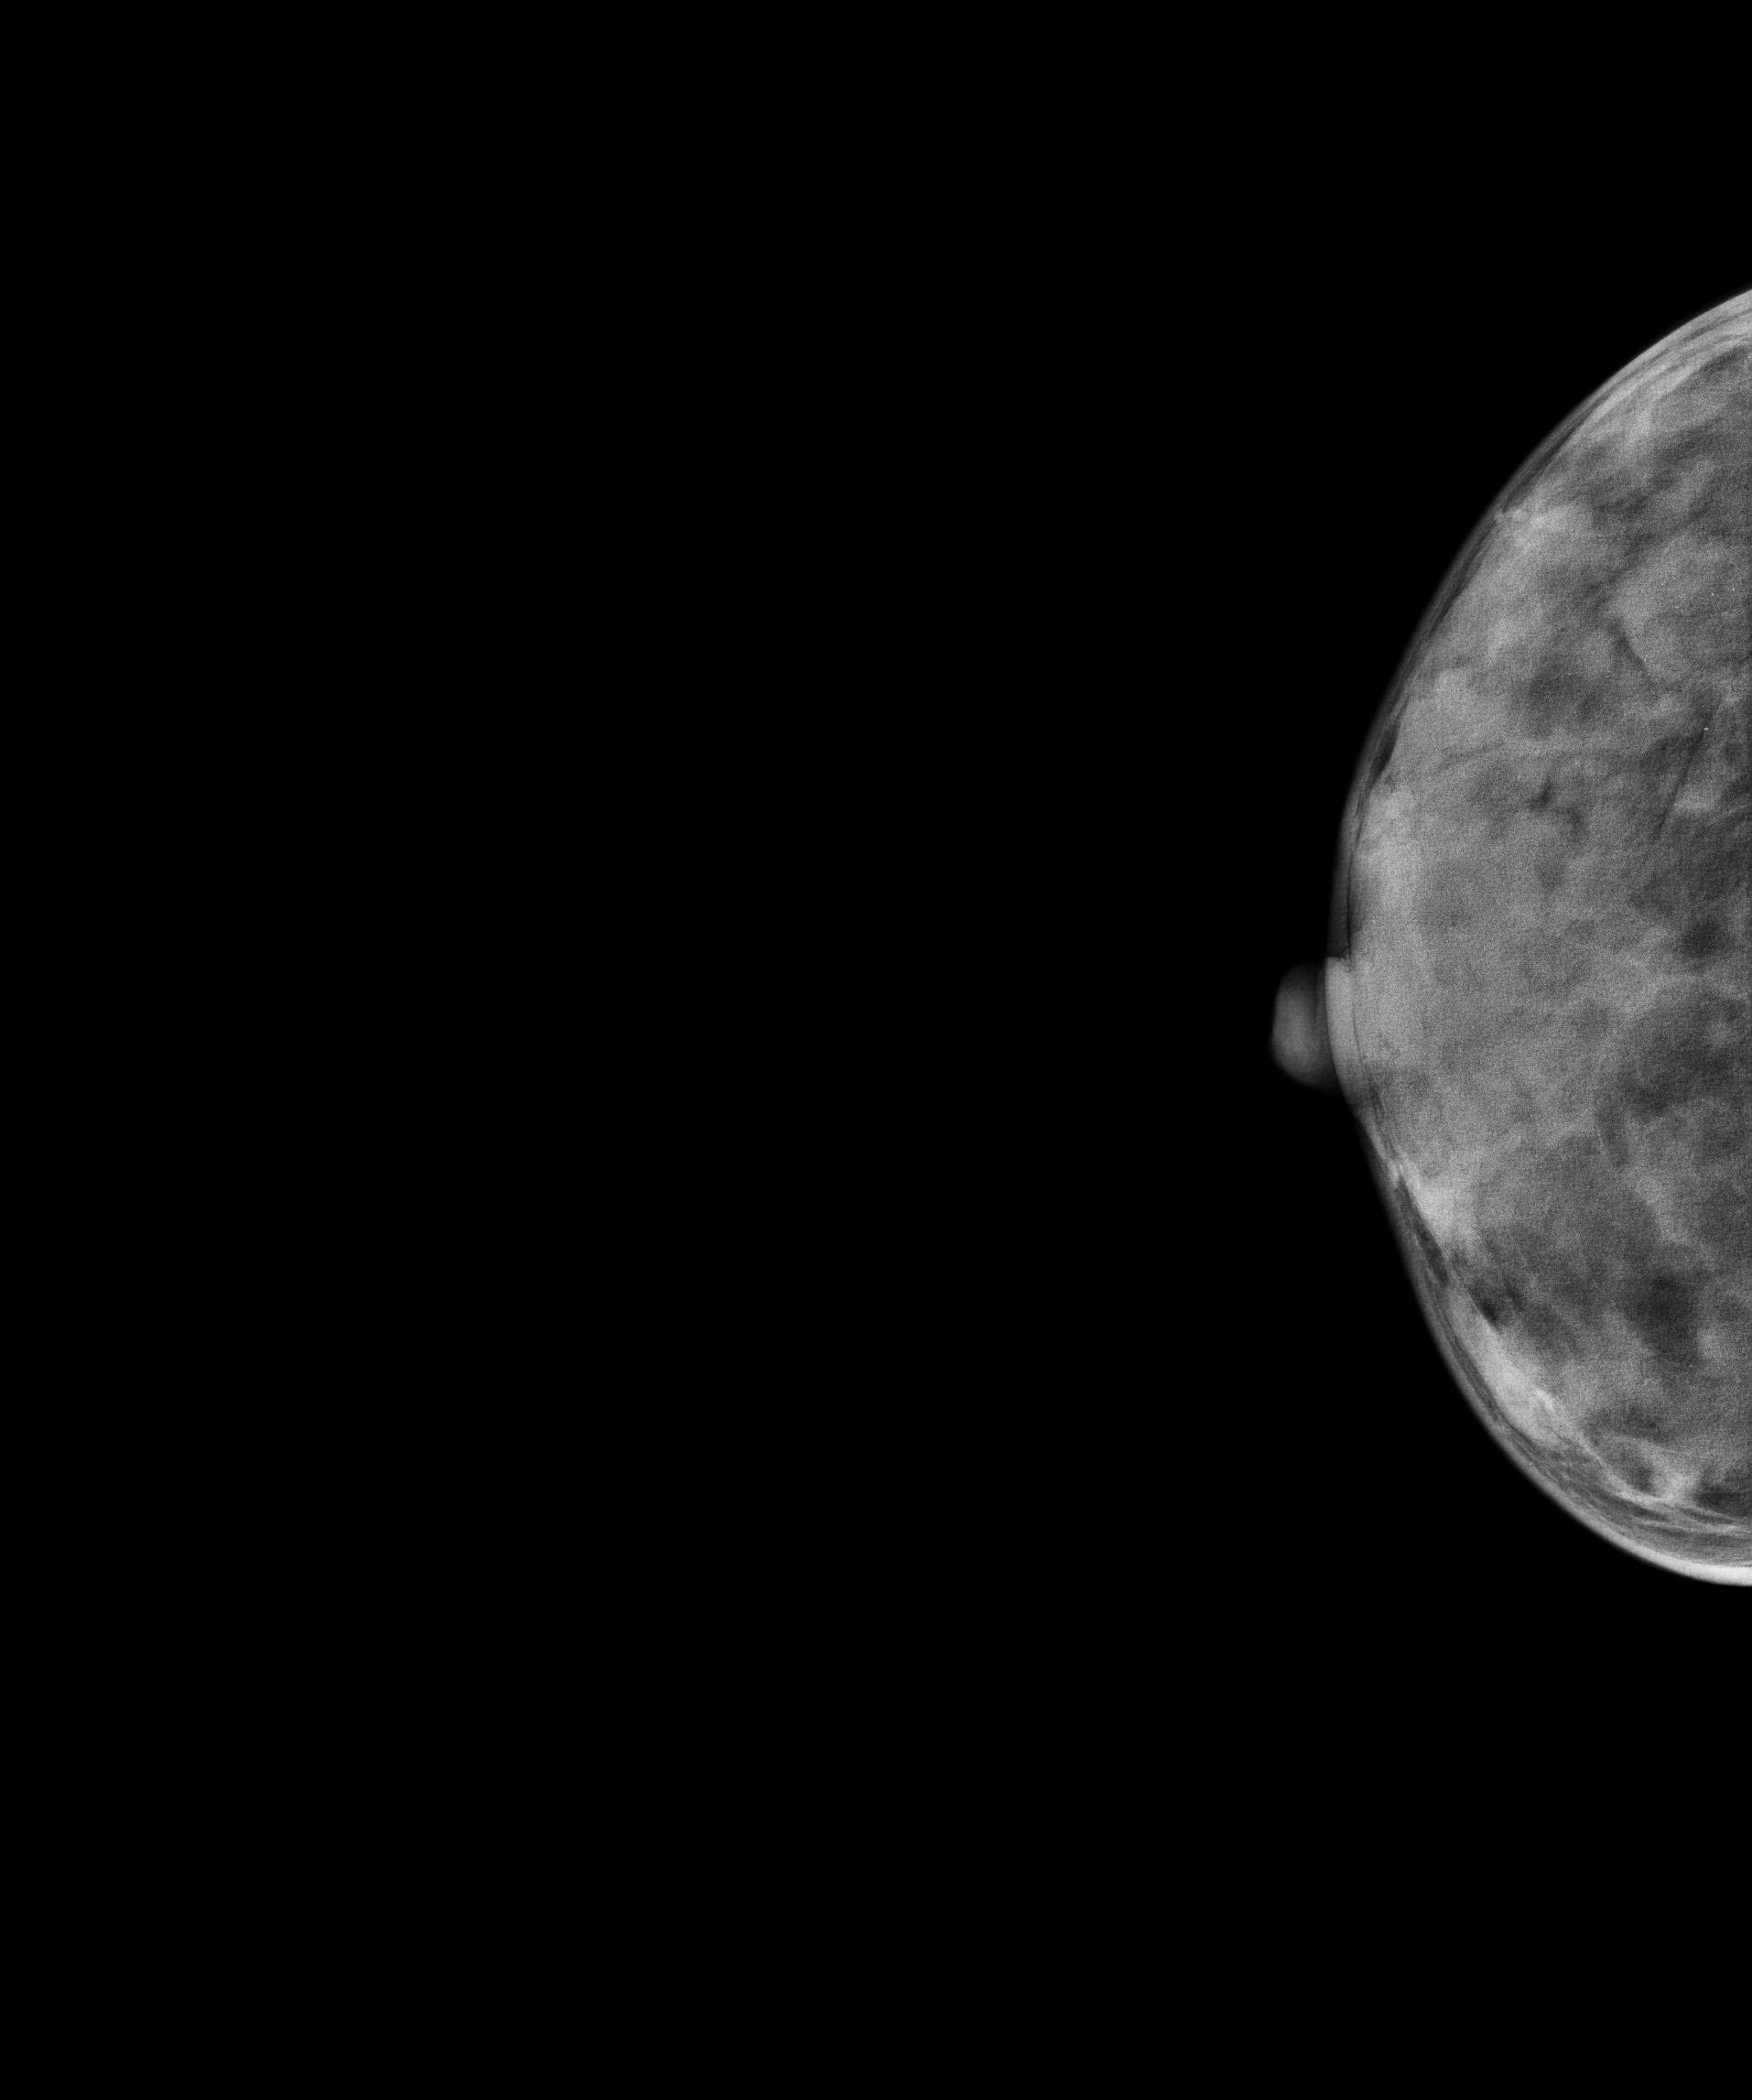
Mammogram, right breast, cranio-caudal view. Patient age 41.
This breast has a mass and calcifications, biopsy-proven malignant. Molecular subtype: luminal B.